CC mammogram of the left breast. Patient age 47.
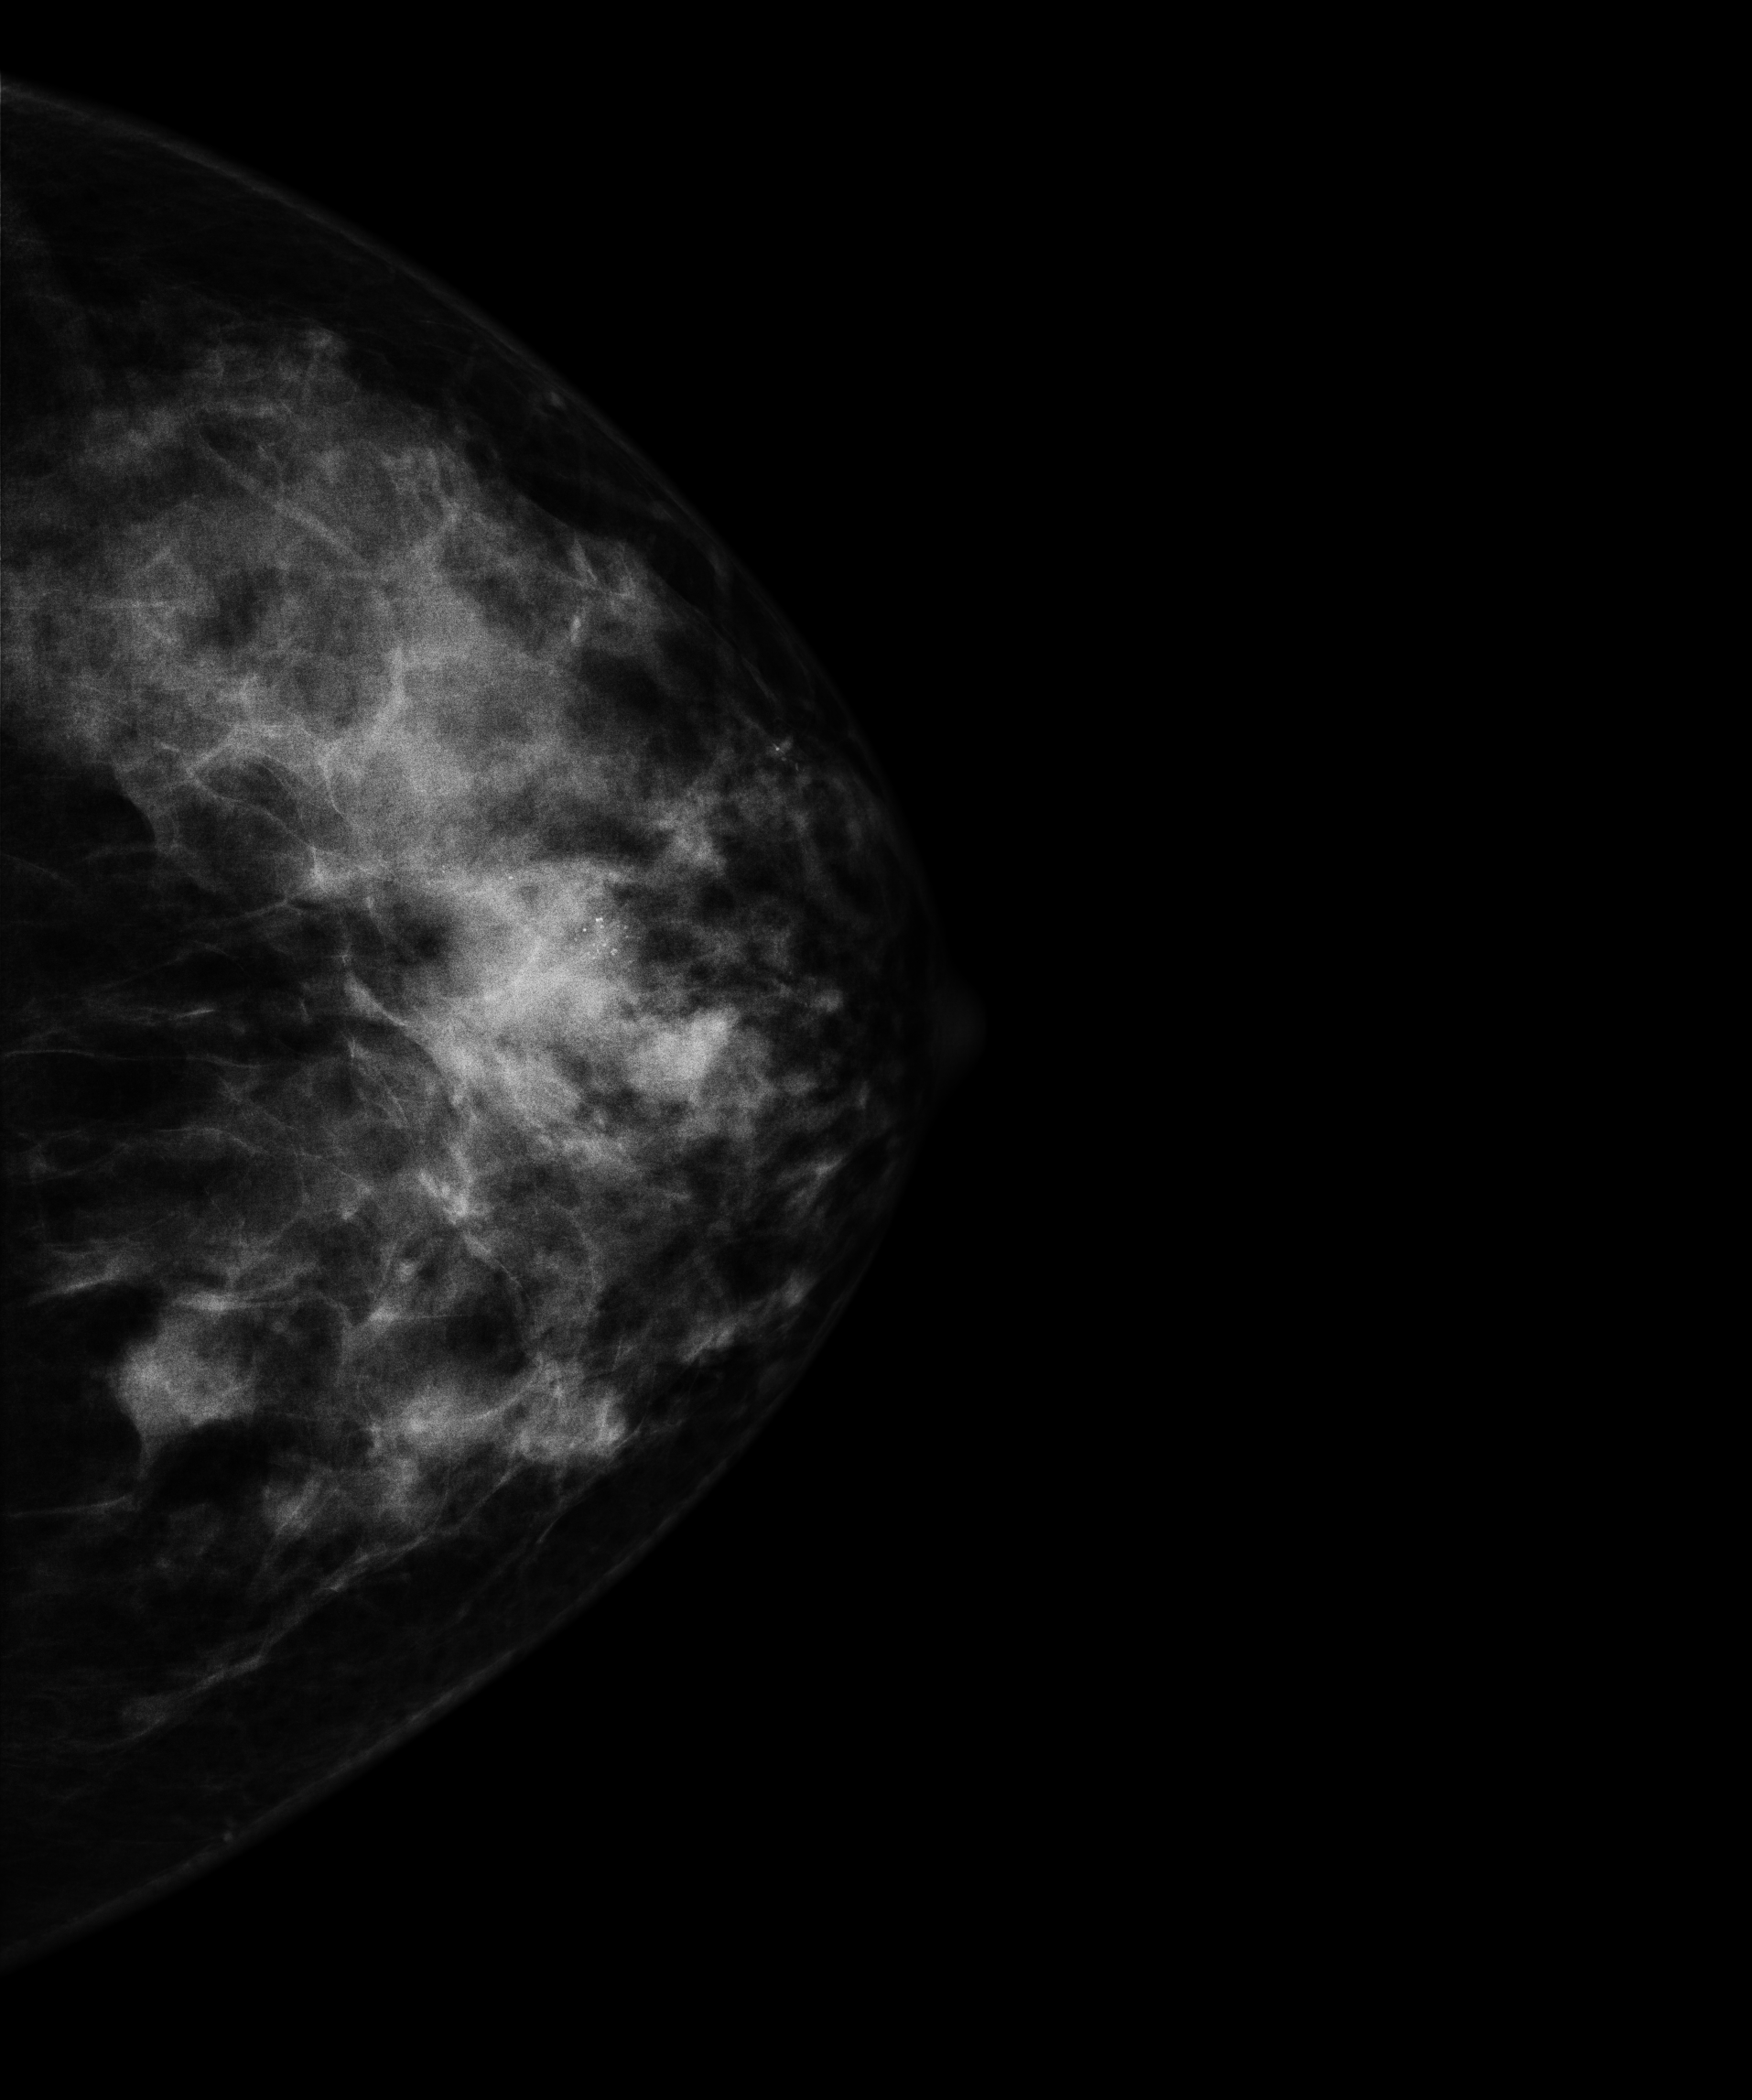
This breast has calcifications, pathology-confirmed malignant.